Mammogram — left cranio-caudal. 55-year-old patient.
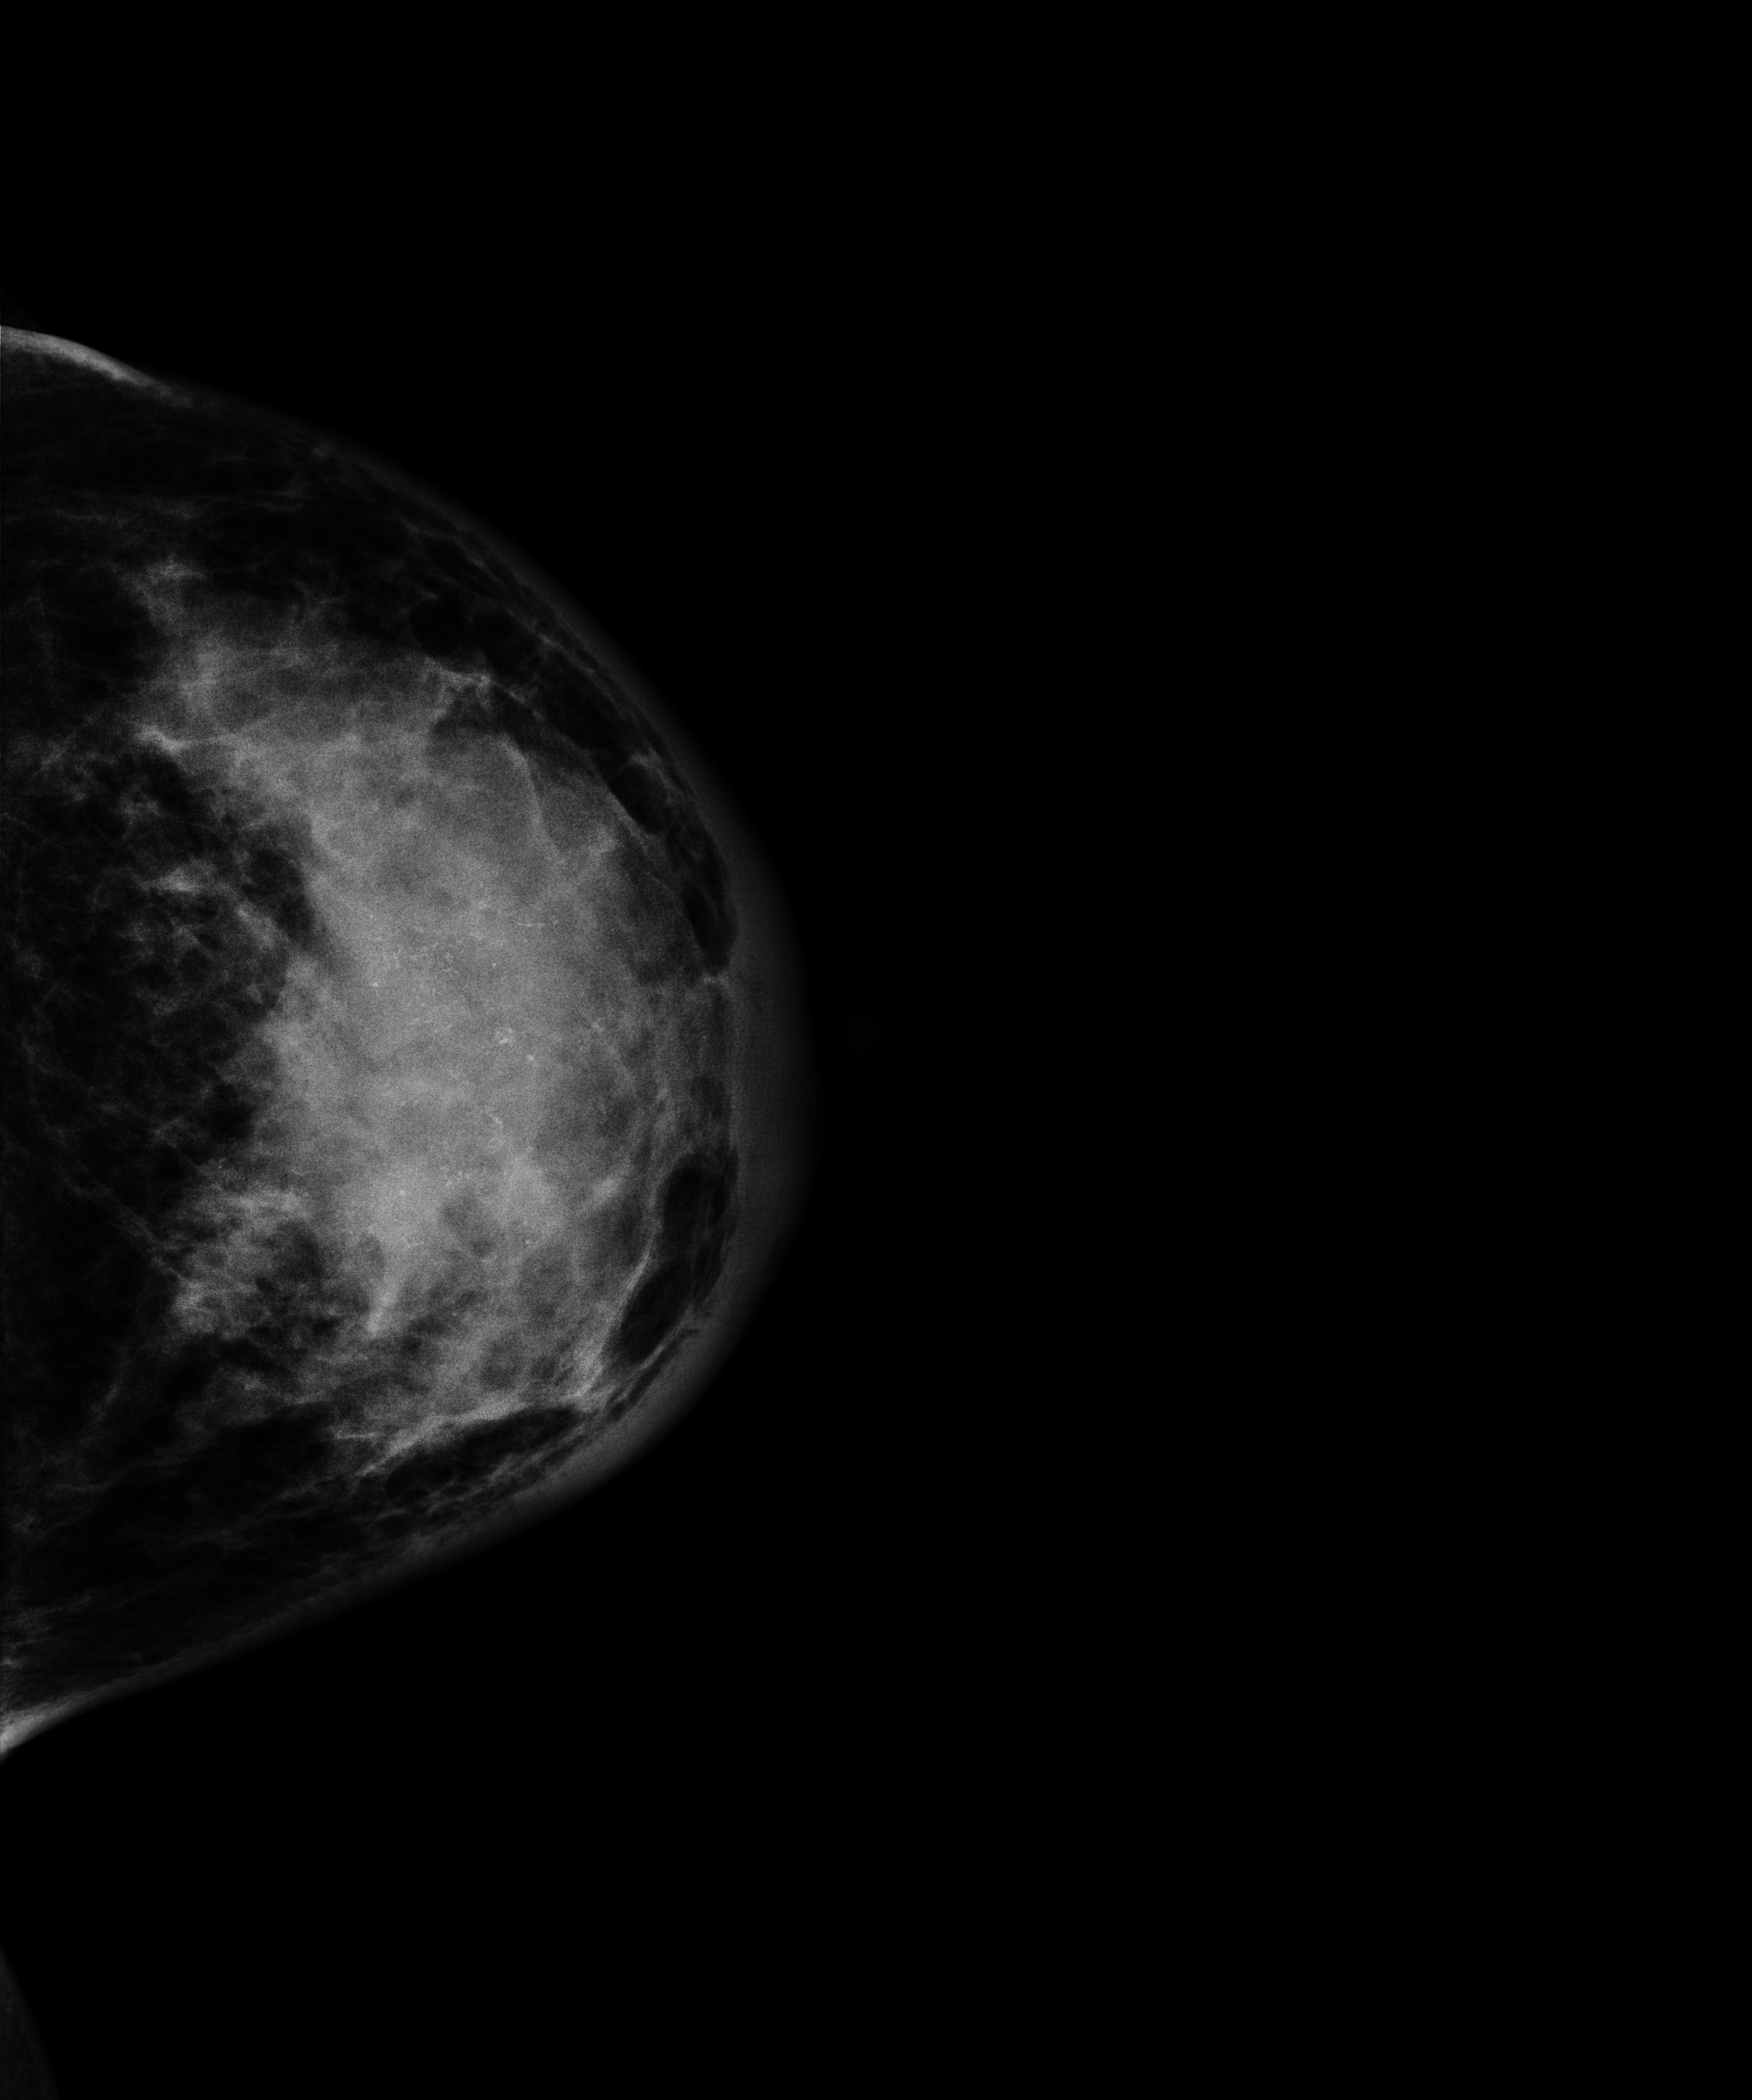
This breast has a mass and calcifications, biopsy-proven malignant. Molecular subtype: HER2-enriched.